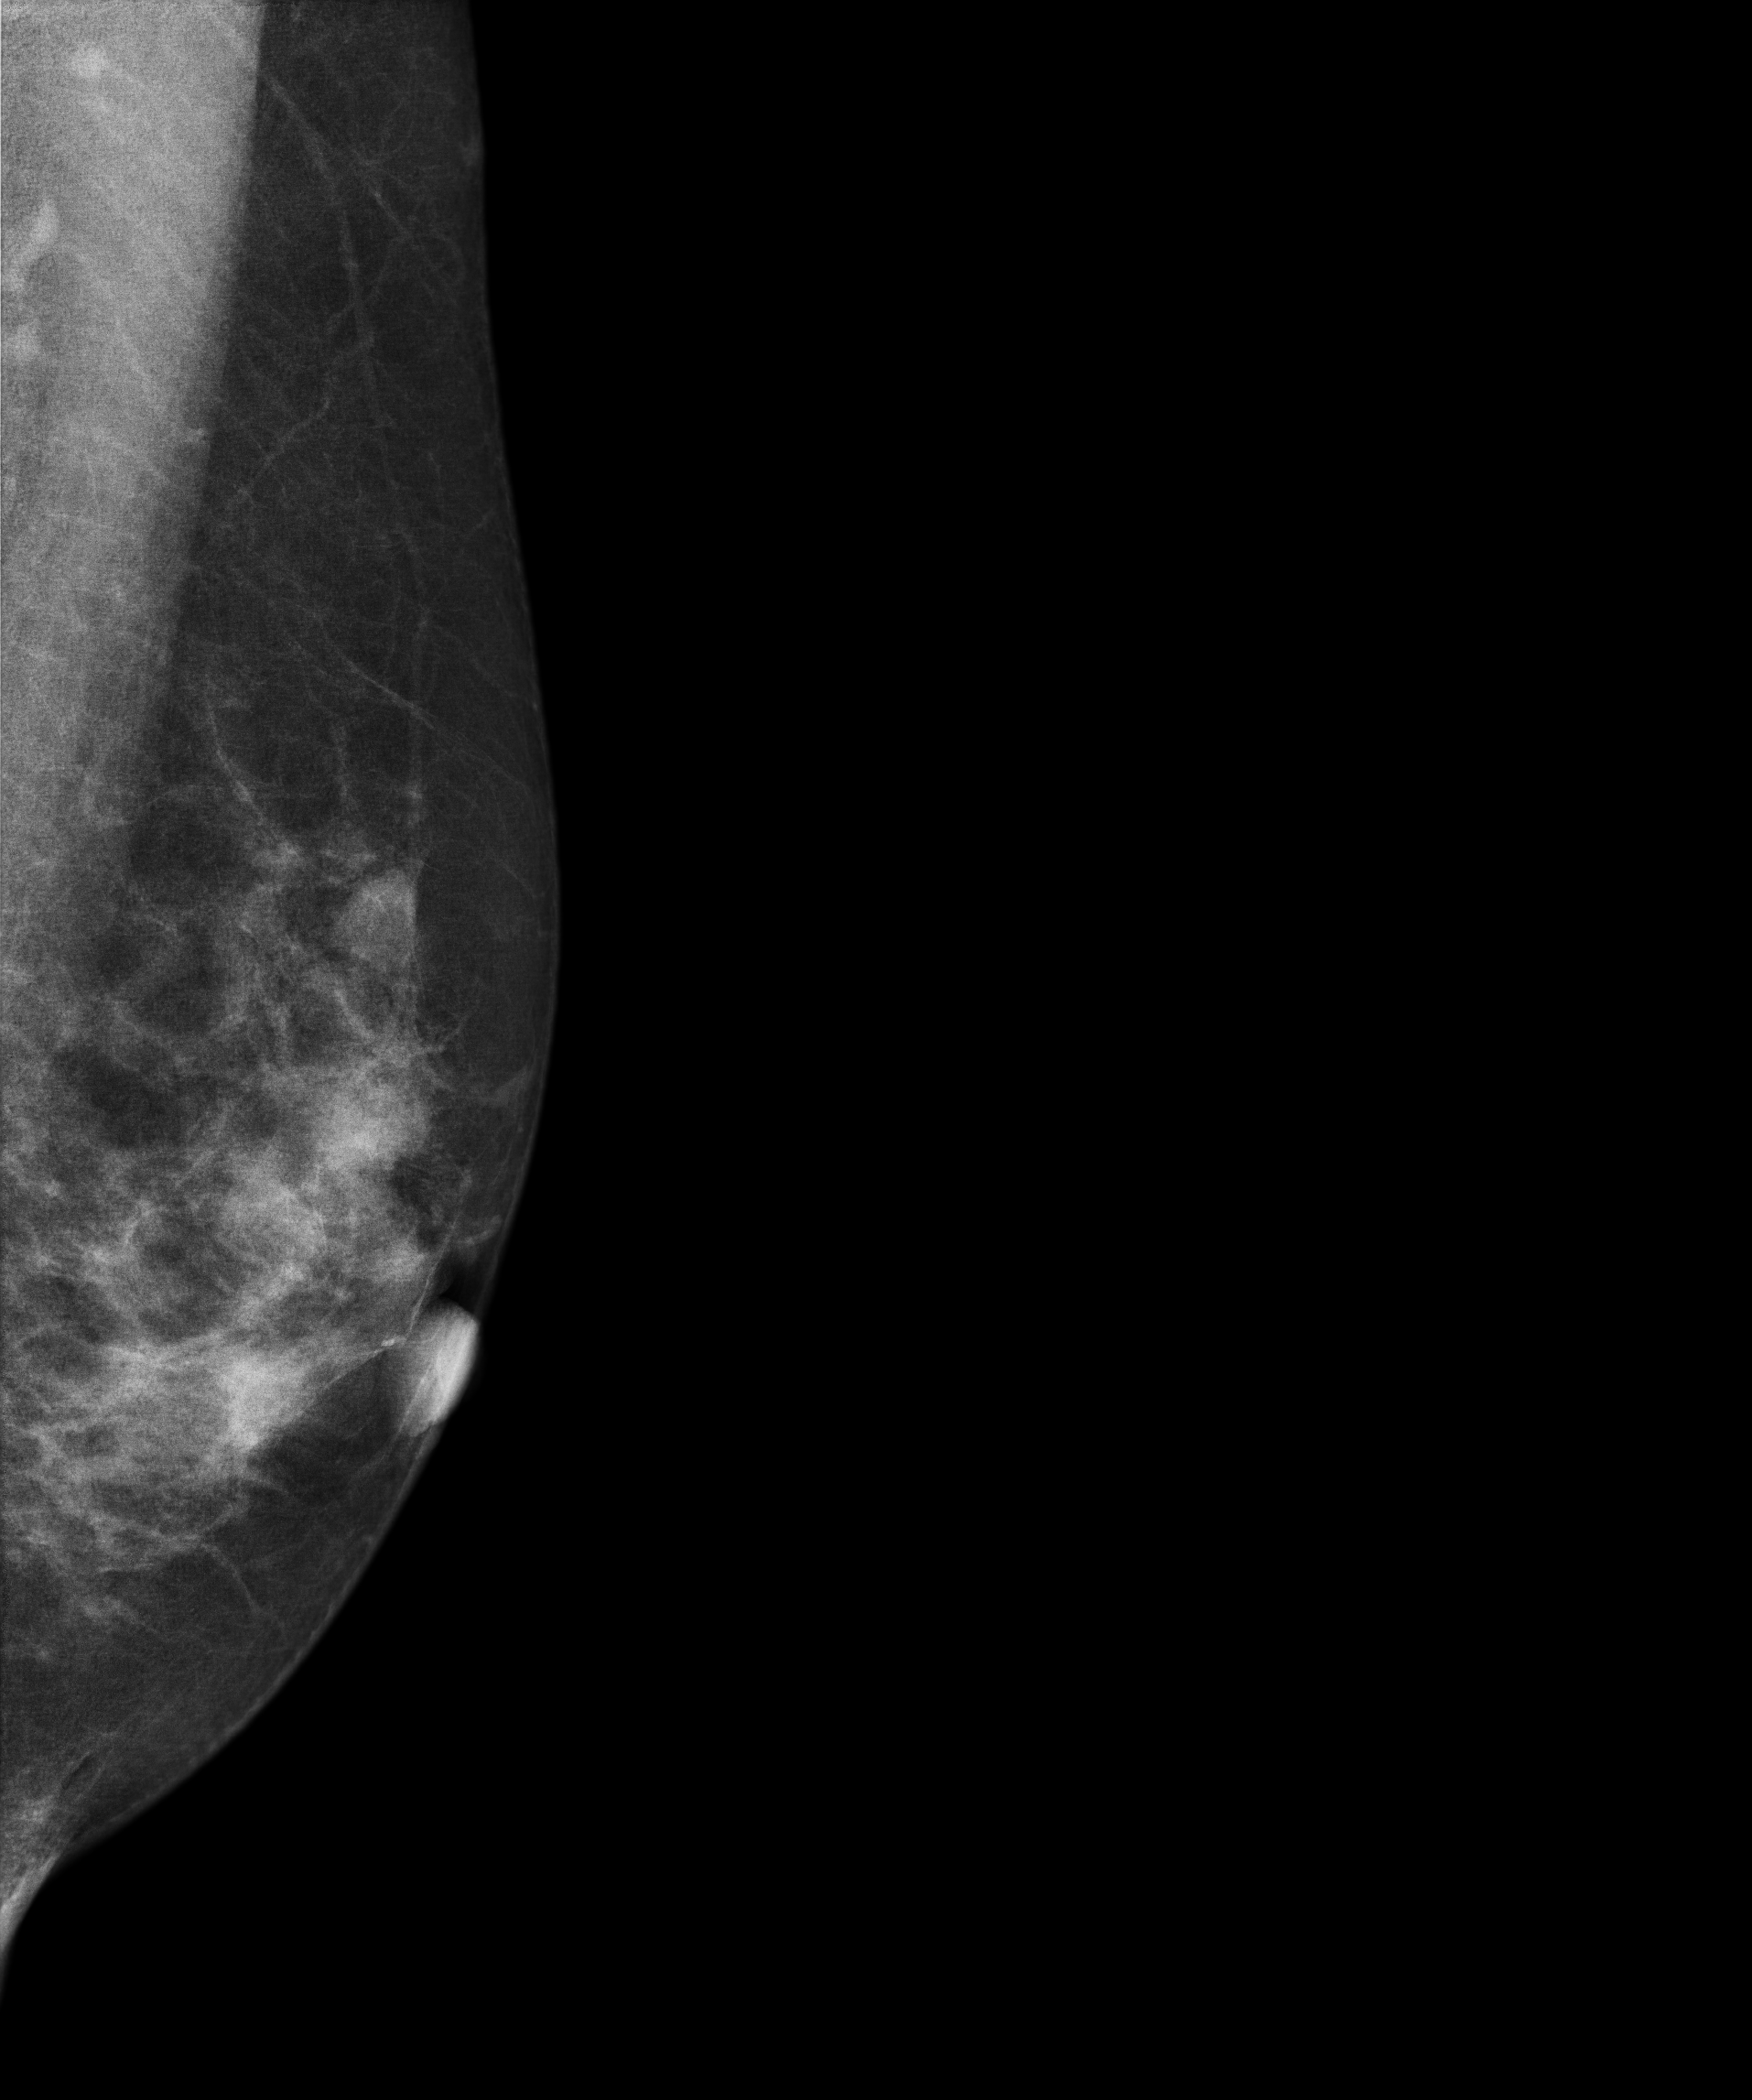
Digital mammography. Left breast, MLO projection. Patient age 39.
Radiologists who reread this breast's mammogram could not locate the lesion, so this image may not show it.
This breast has a mass, histologically confirmed benign.